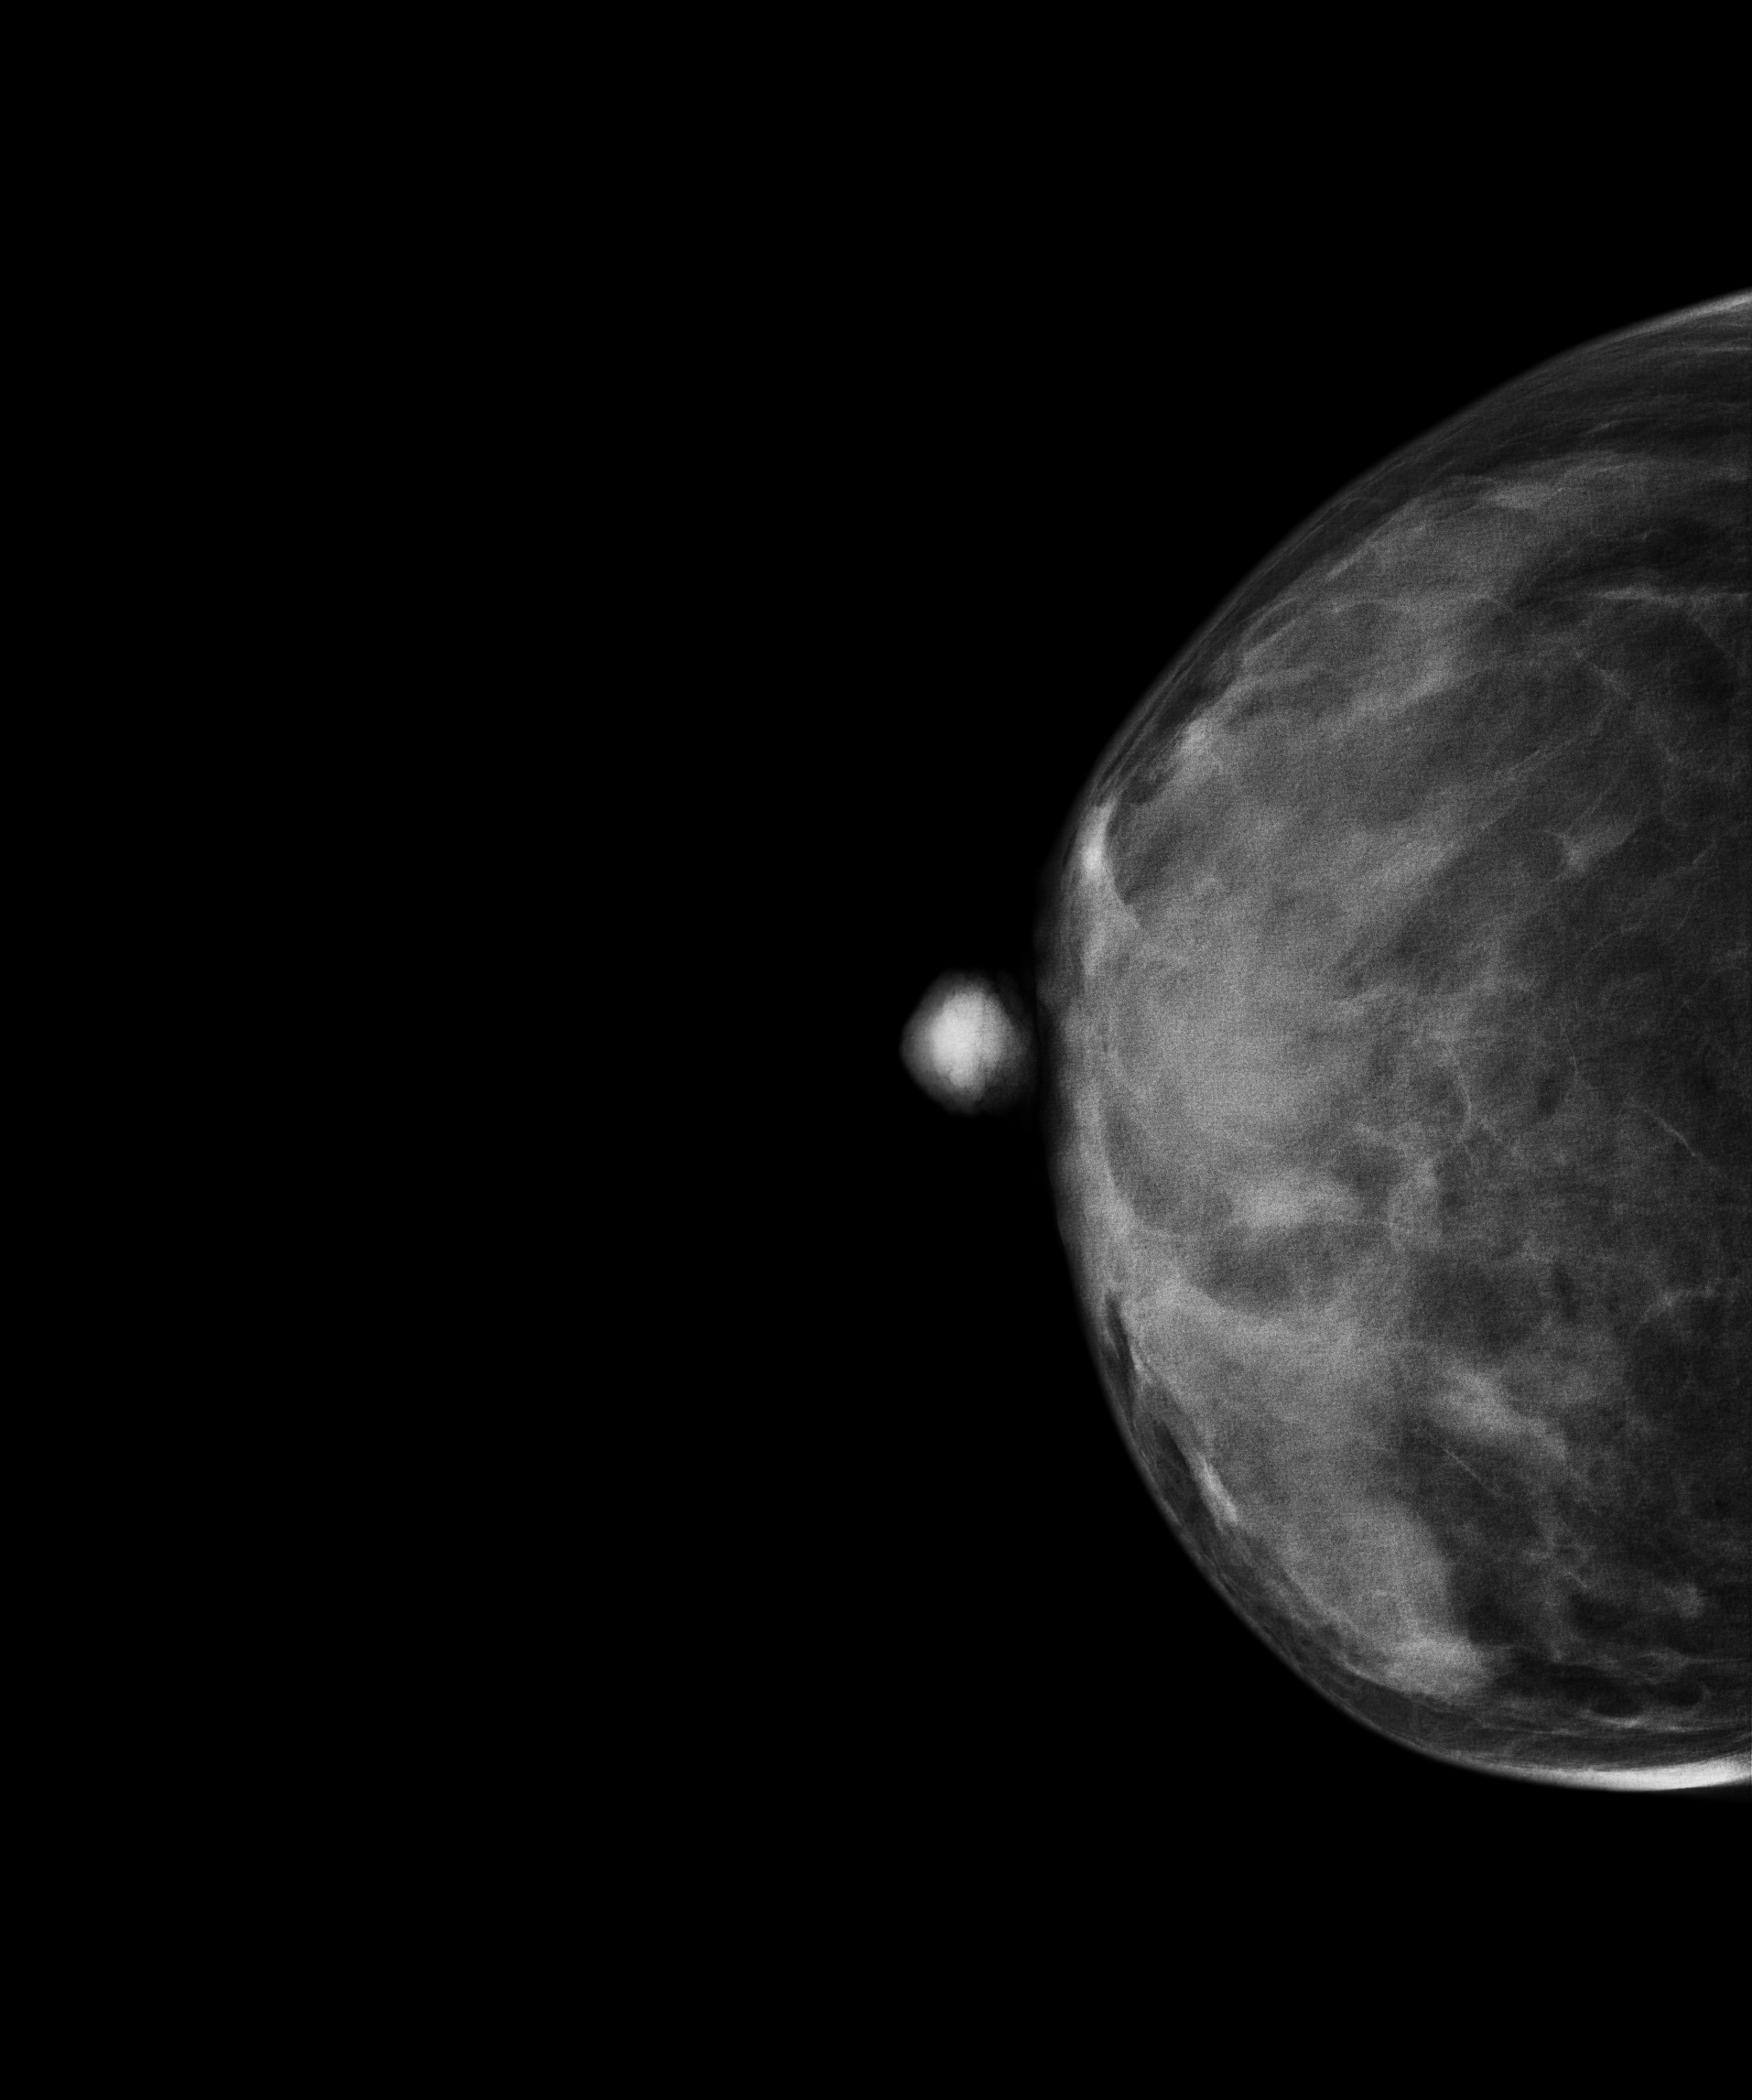
CC mammogram of the right breast. Patient age 50.
Contralateral breast — no documented abnormality on this side.